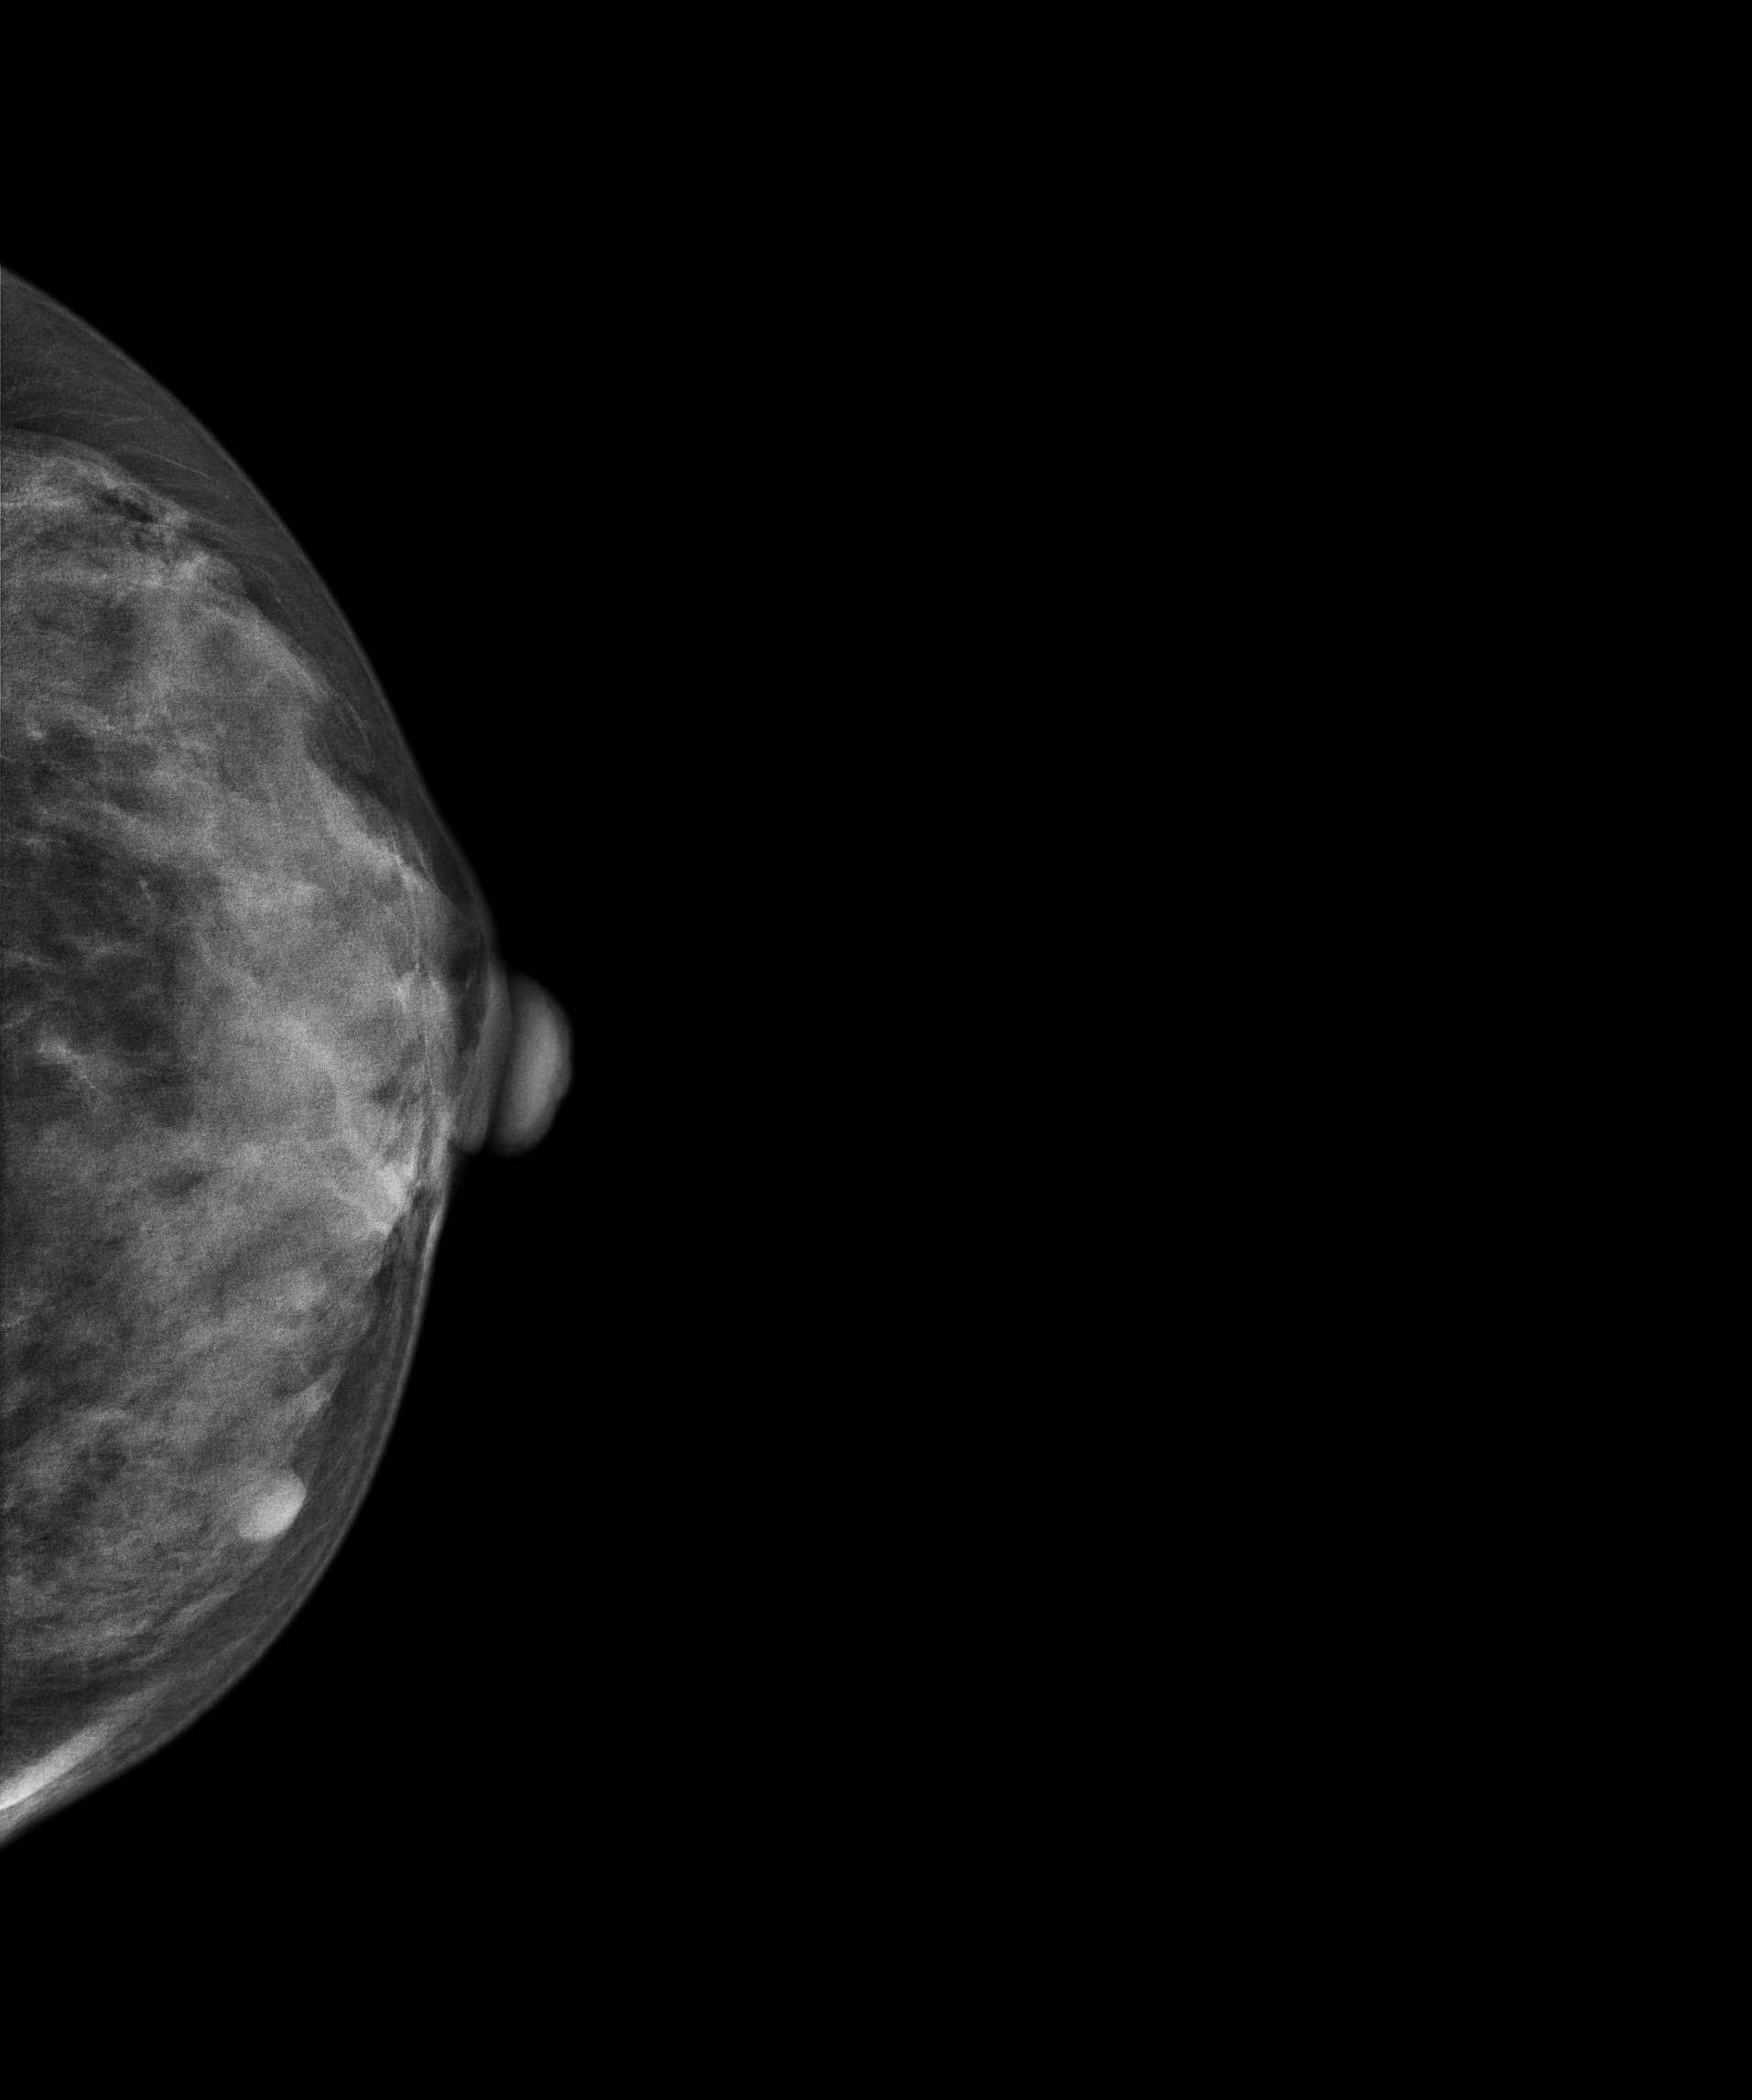
Left-breast mammogram, CC. Patient age 45.
This breast has a mass, biopsy-proven benign.